Right-breast mammogram, cranio-caudal. Patient age 73.
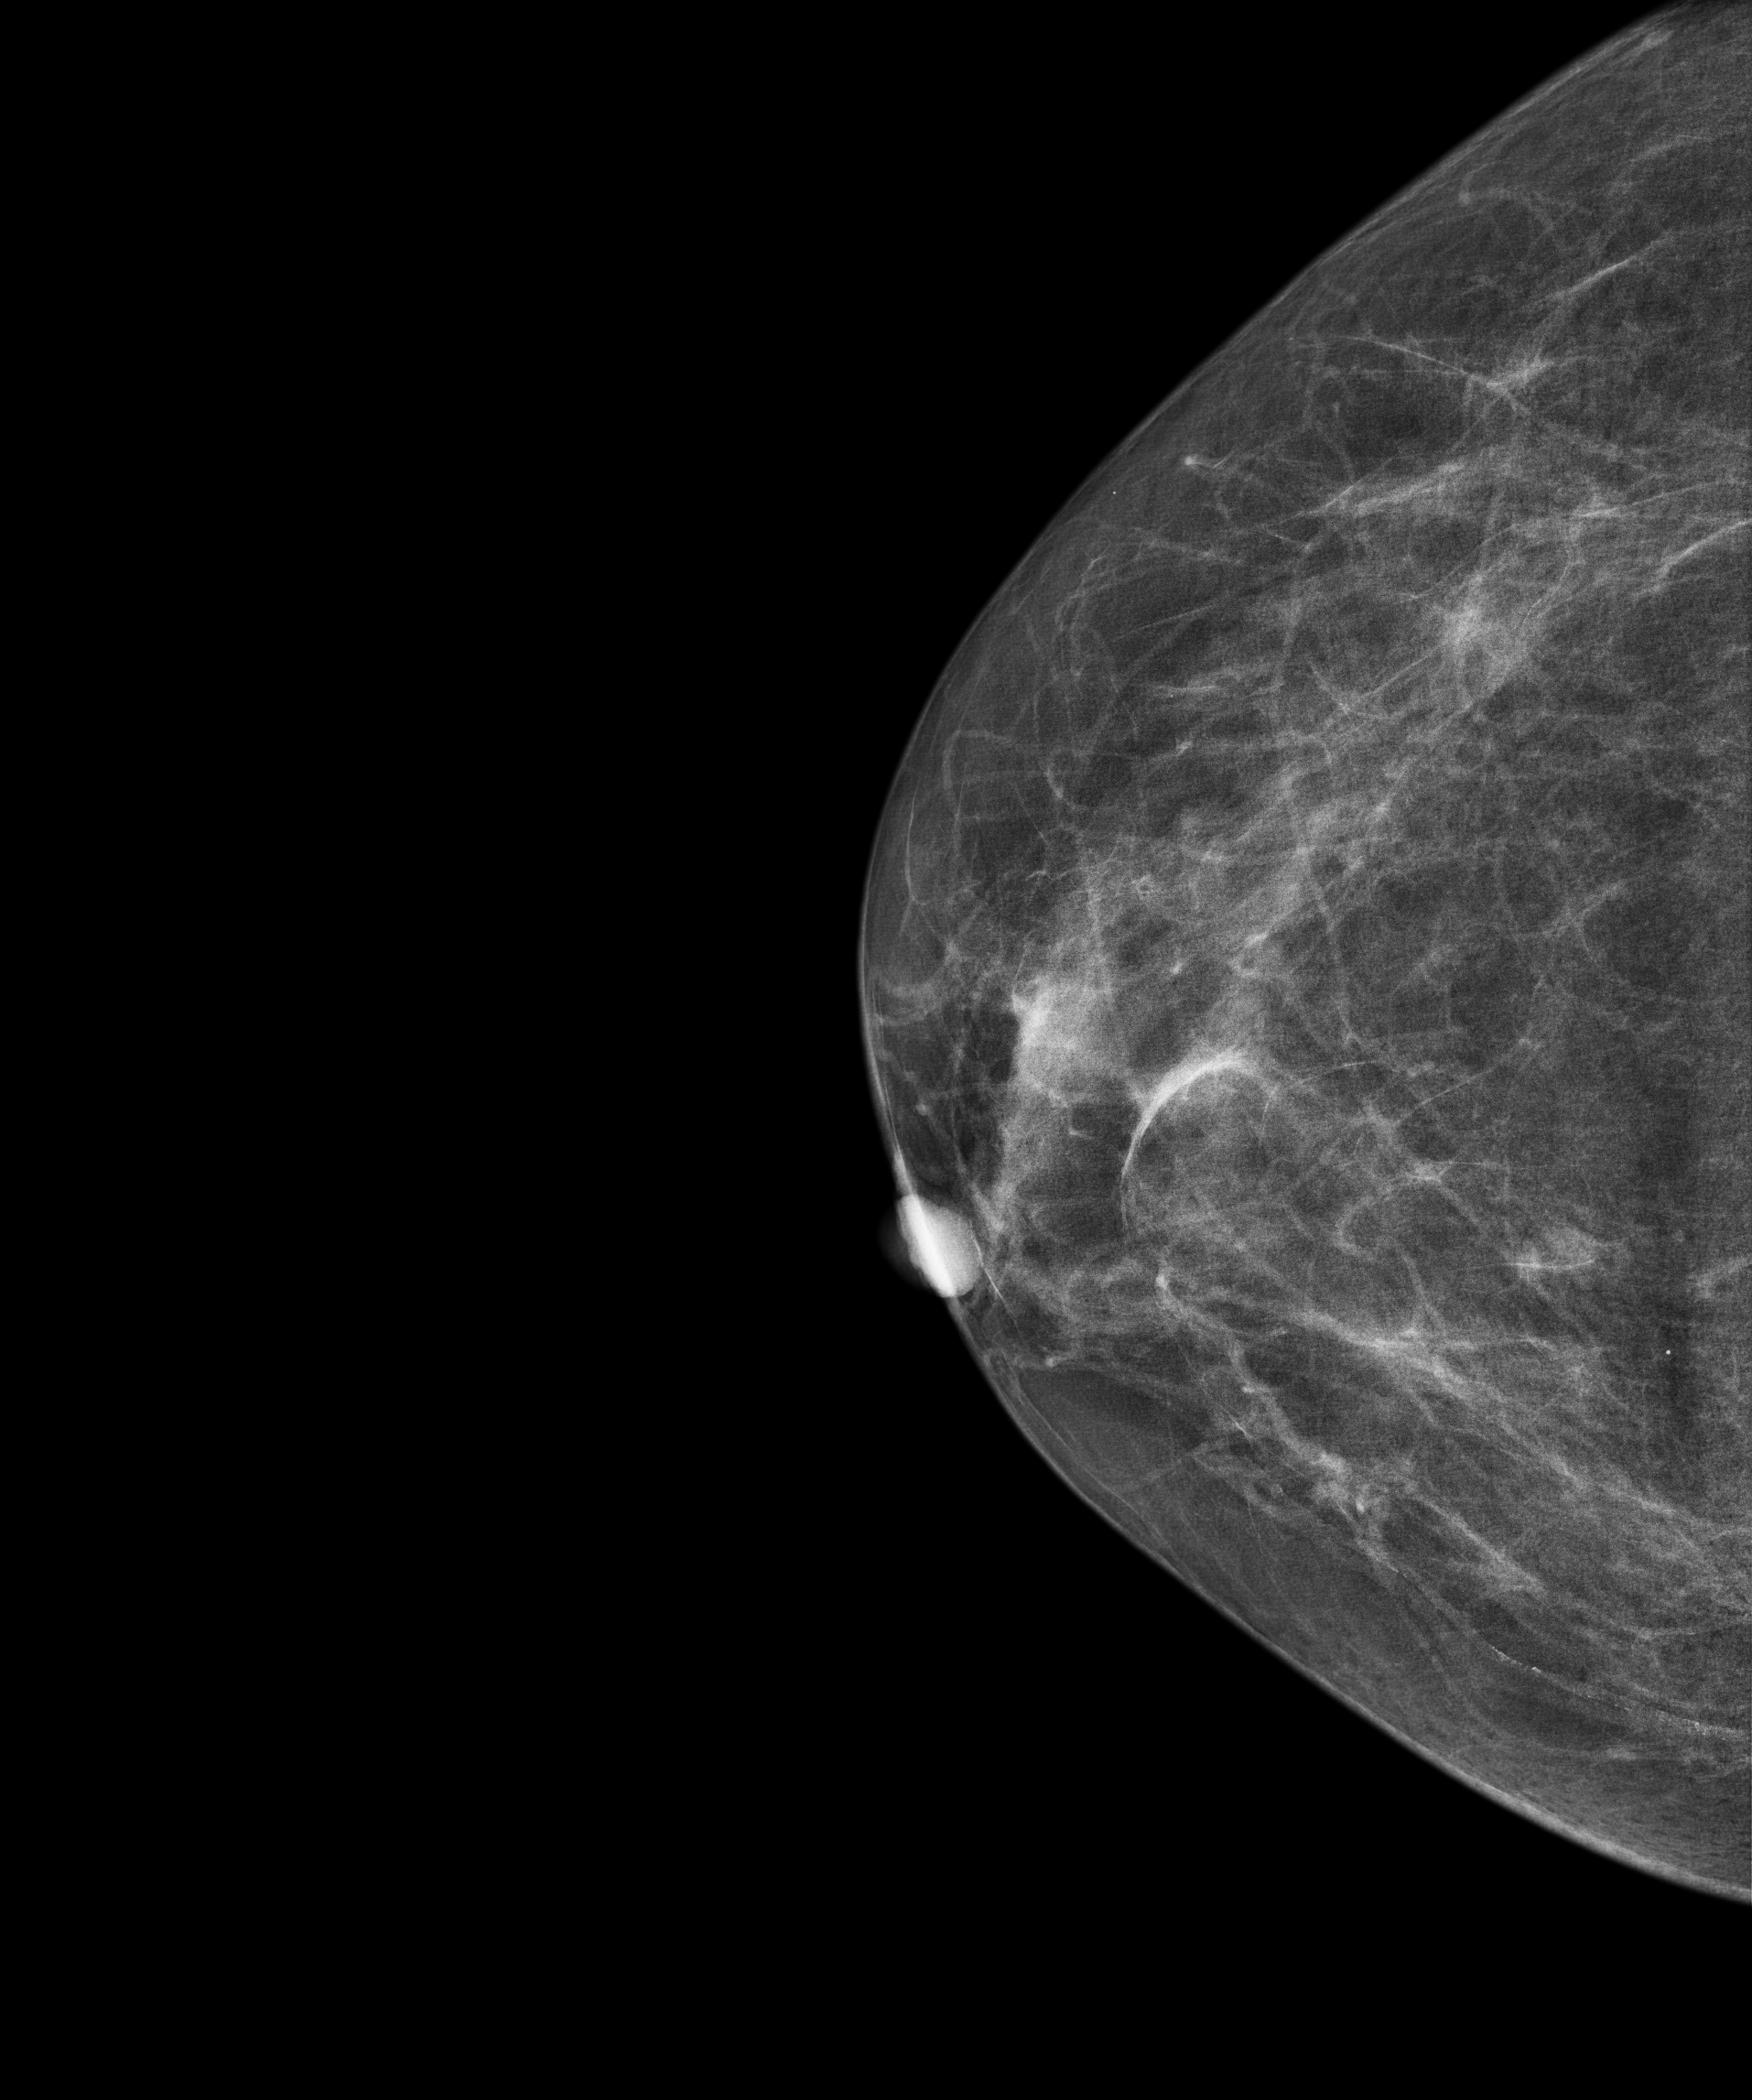
Contralateral breast — no documented abnormality on this side.